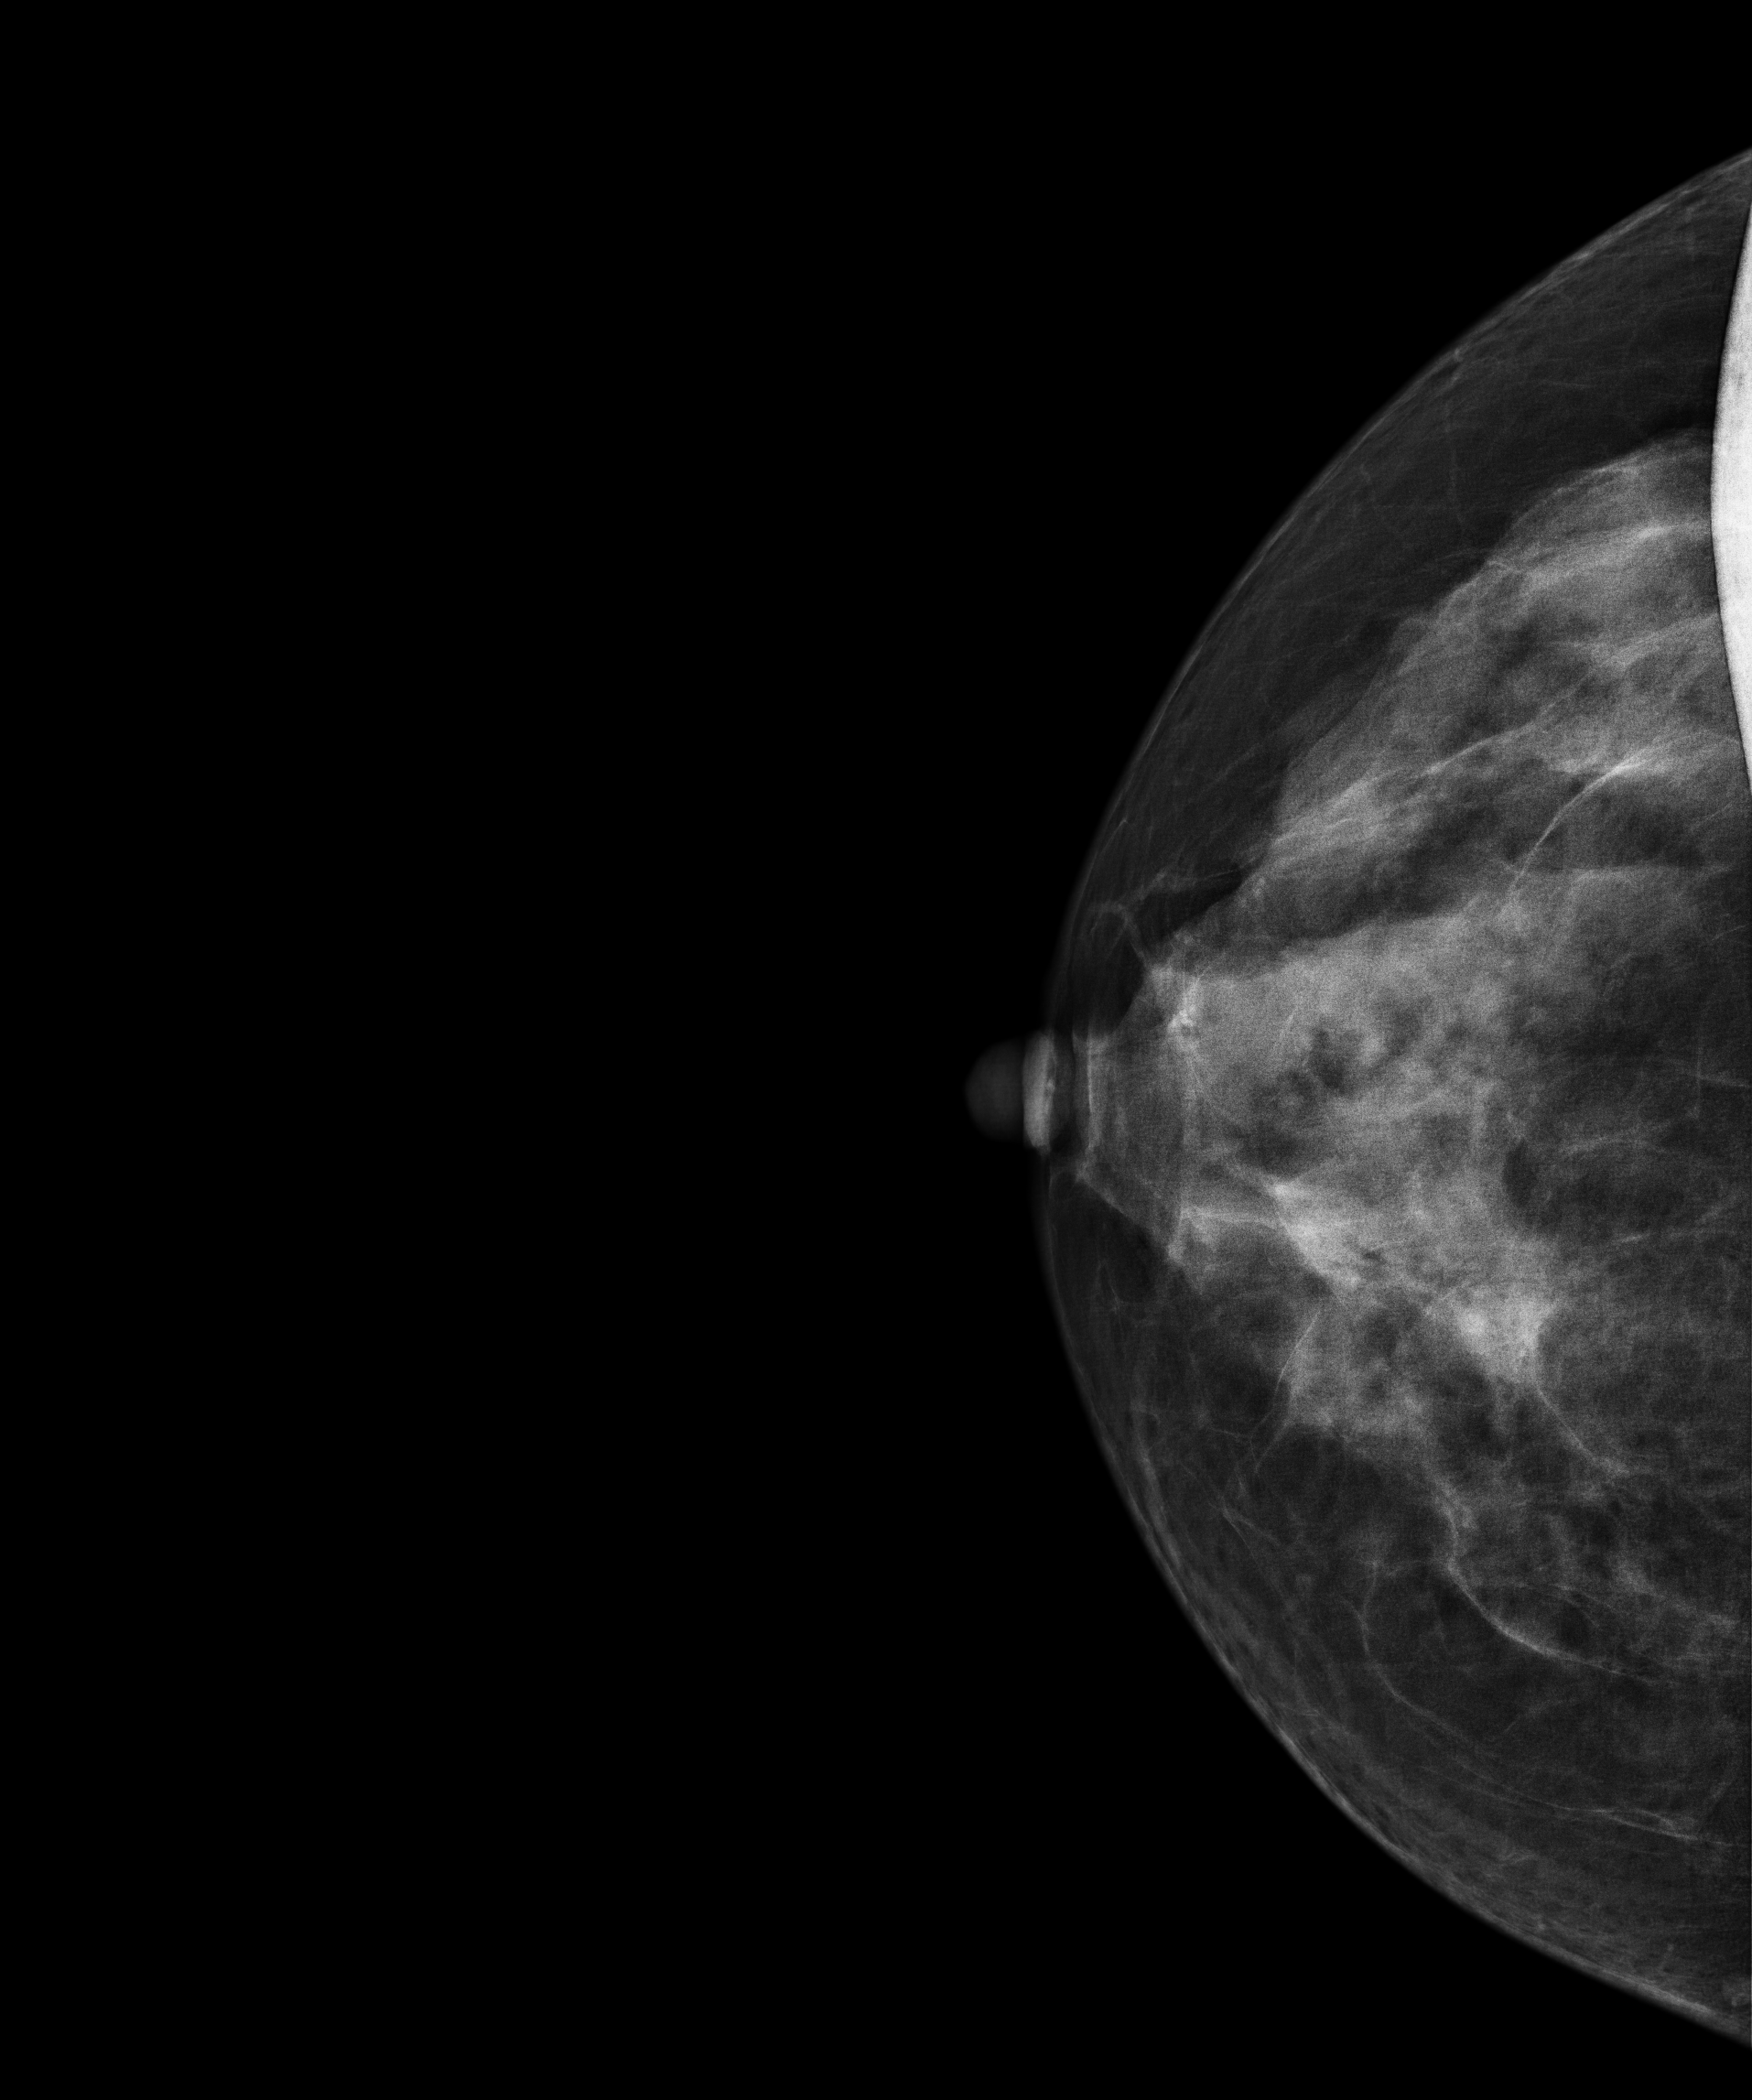
Cranio-caudal mammogram of the right breast. 48-year-old patient.
Contralateral breast — no documented abnormality on this side.